Mammogram, left breast, cranio-caudal view. 59-year-old patient.
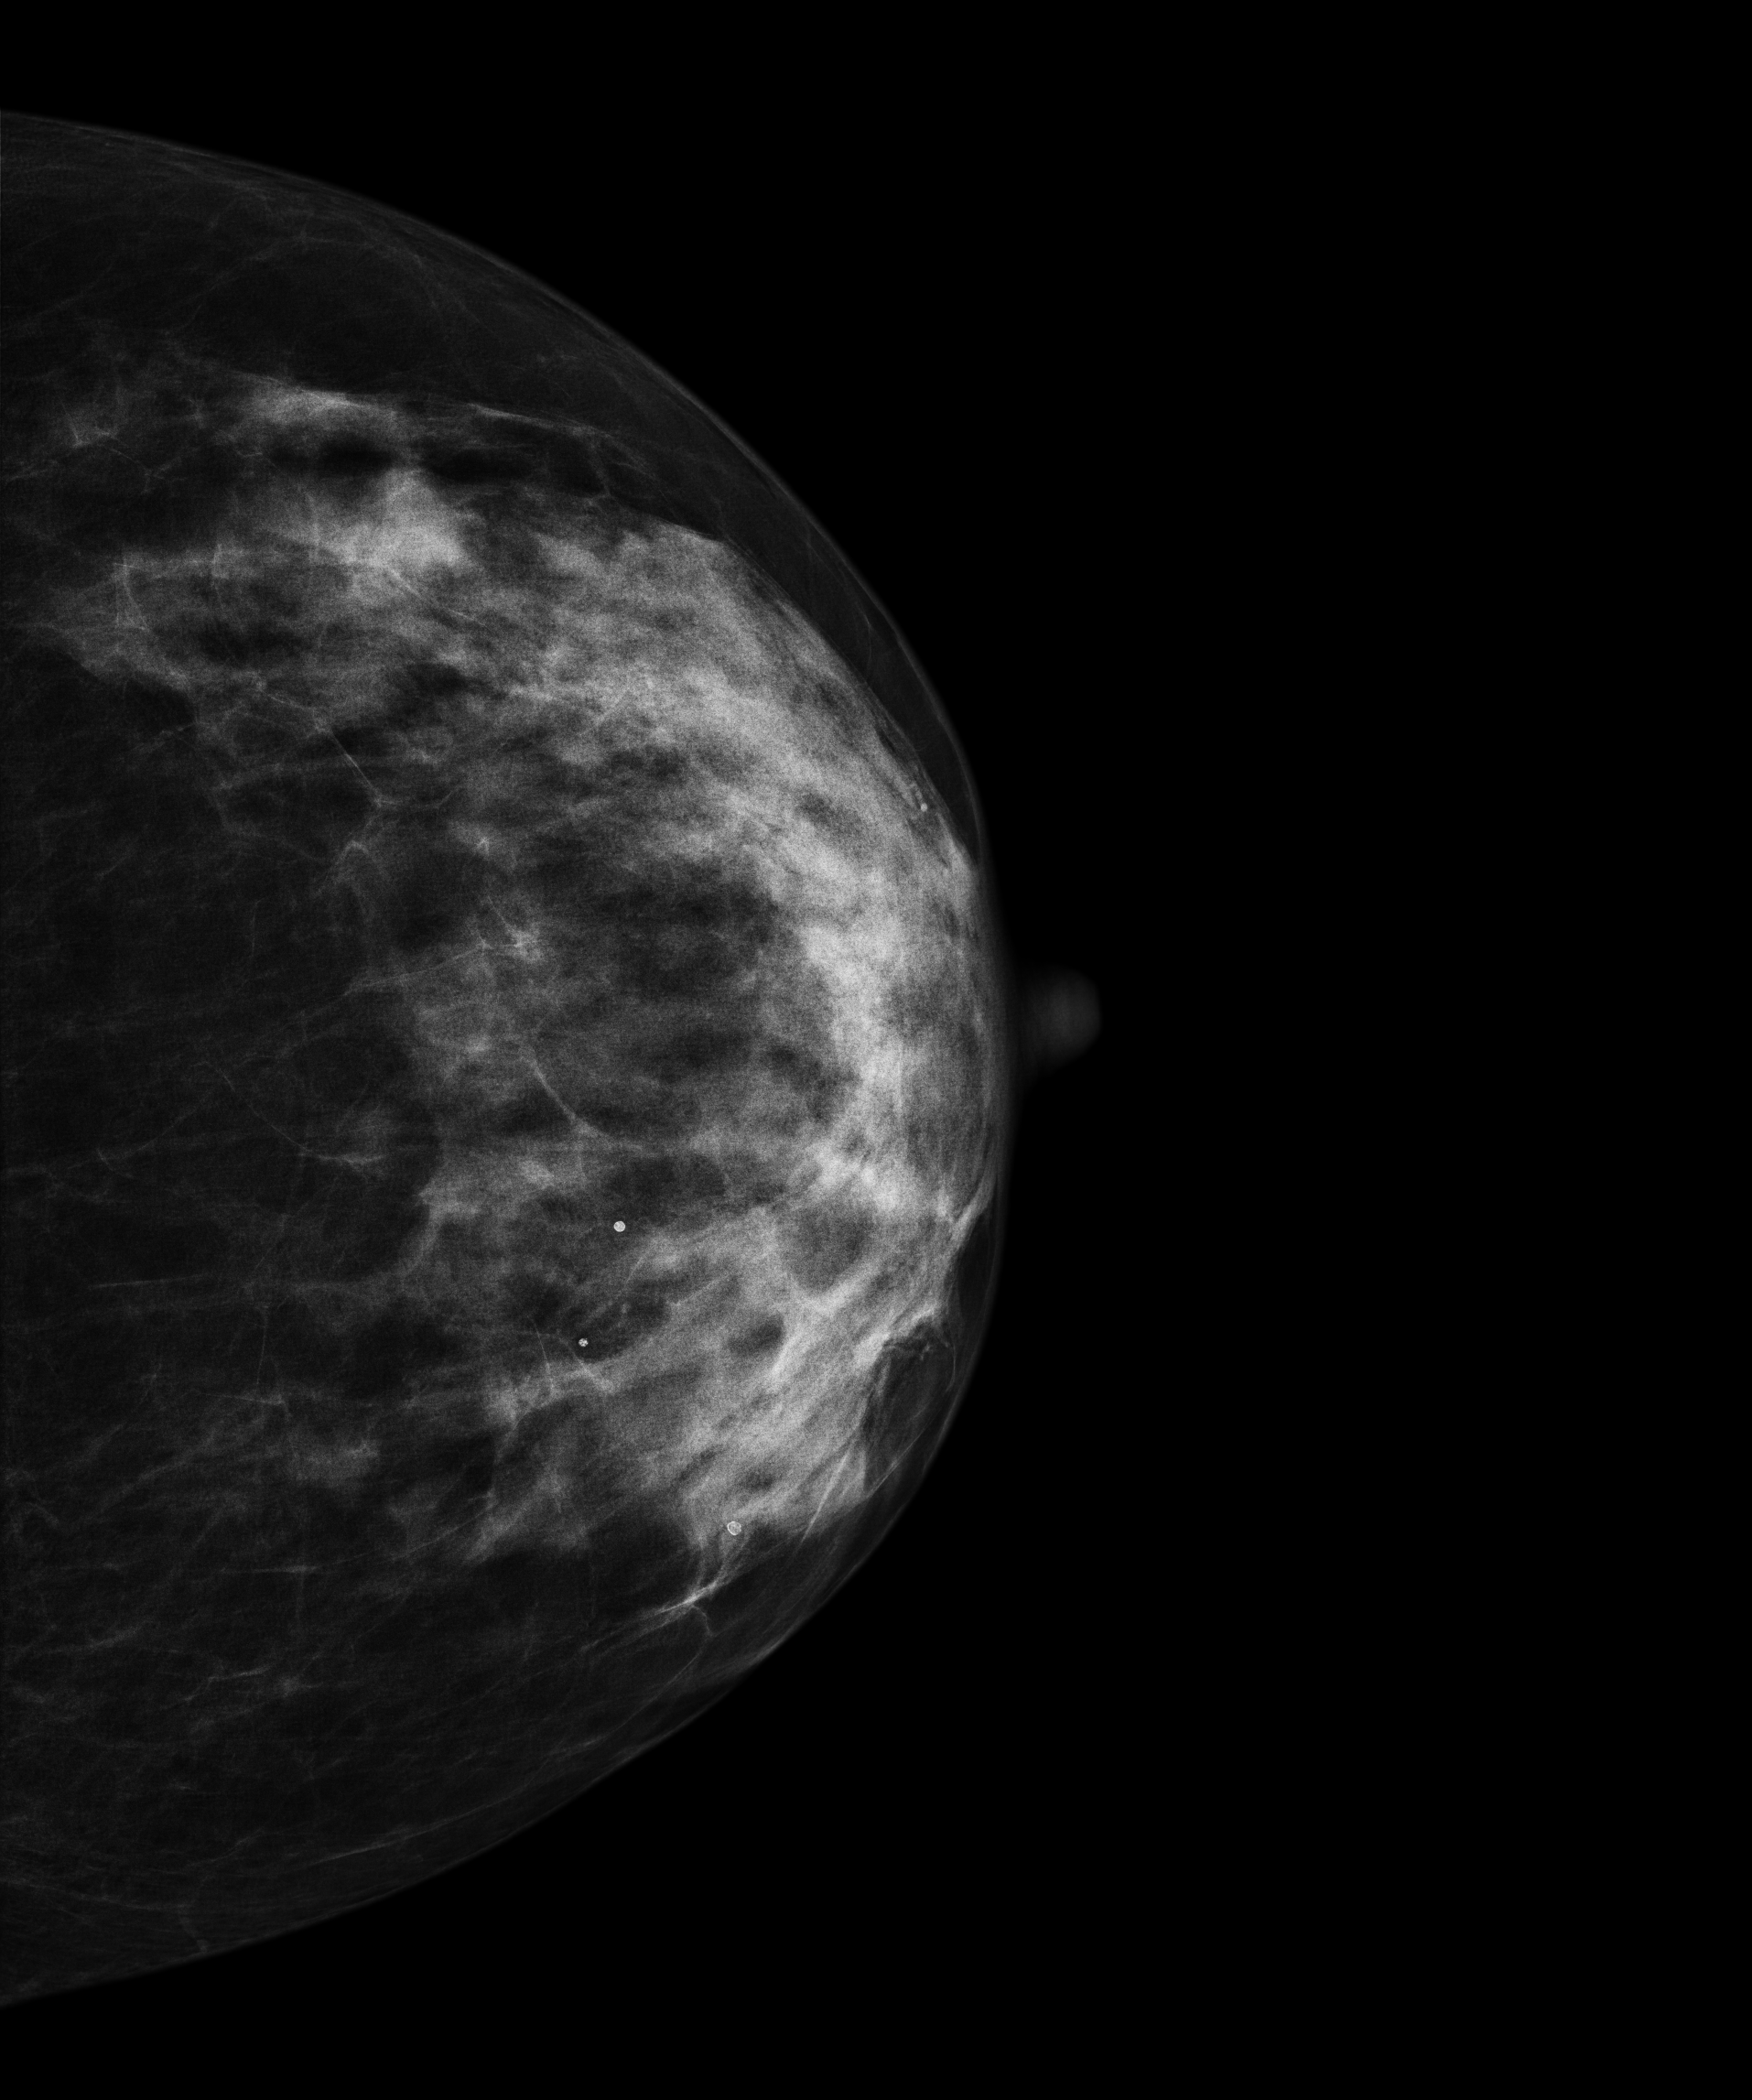
Contralateral breast — no documented abnormality on this side.